Mammogram, left breast, medio-lateral oblique view. 76 y/o patient.
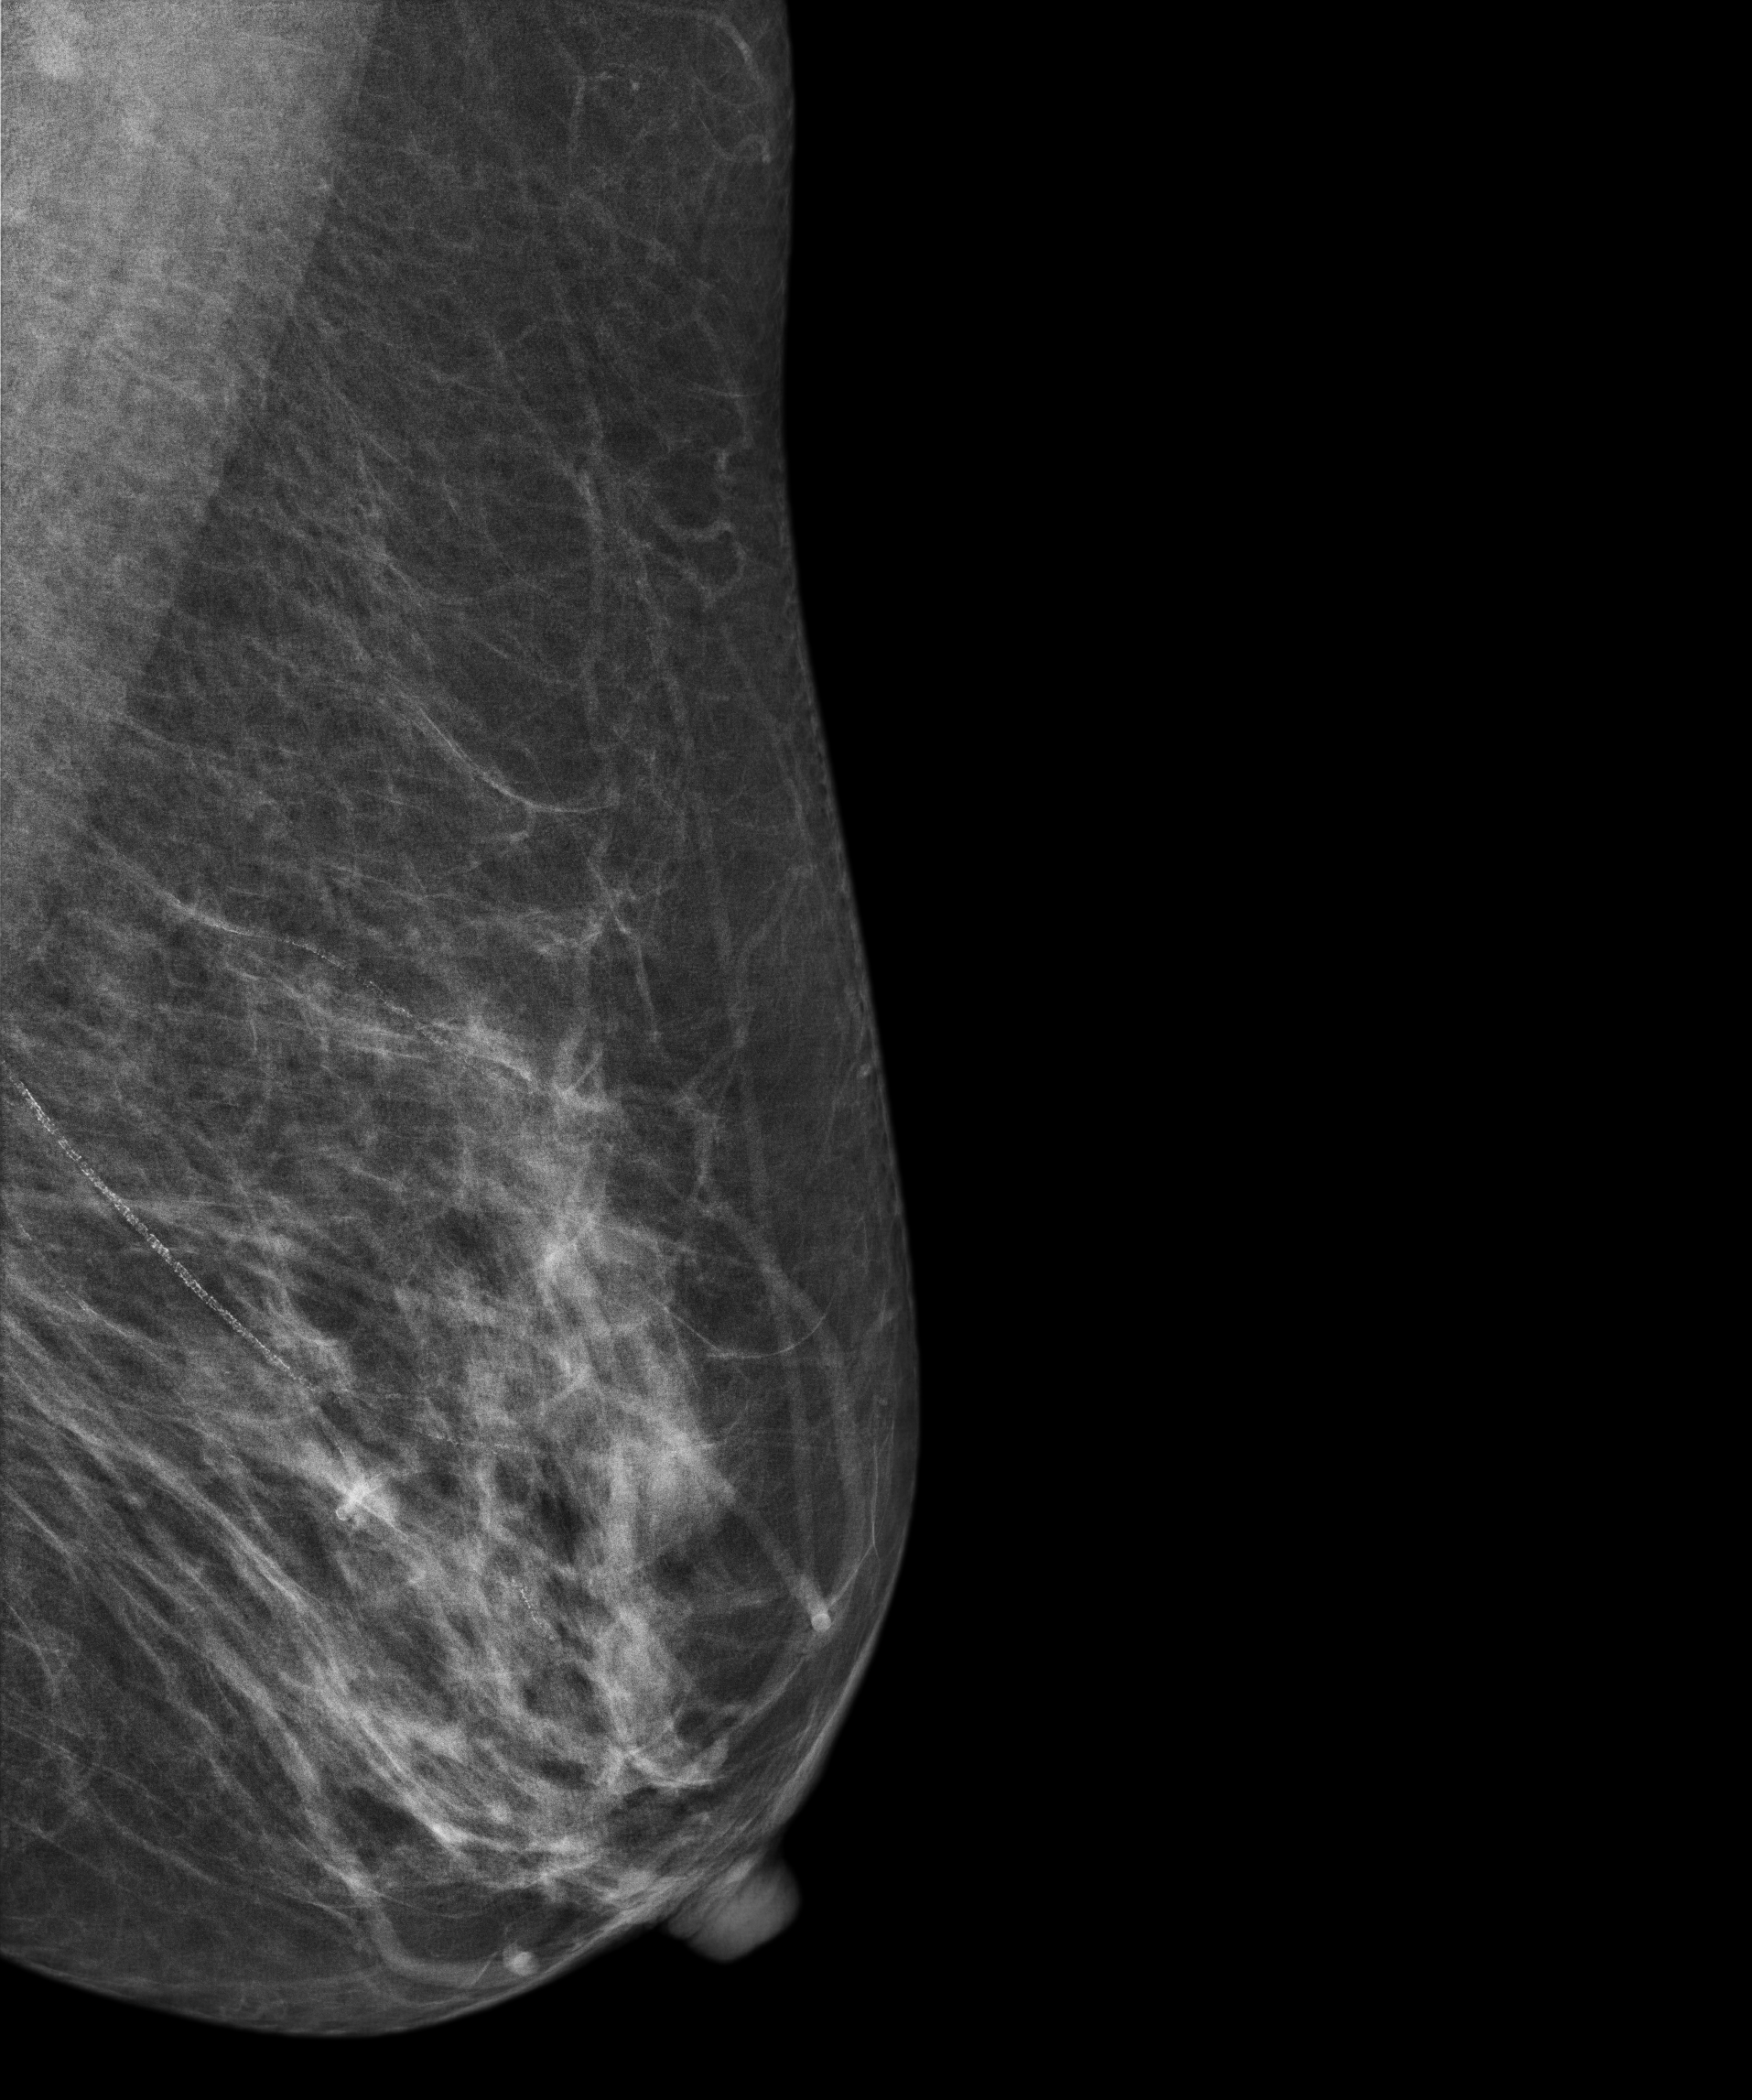
Contralateral breast — no documented abnormality on this side.